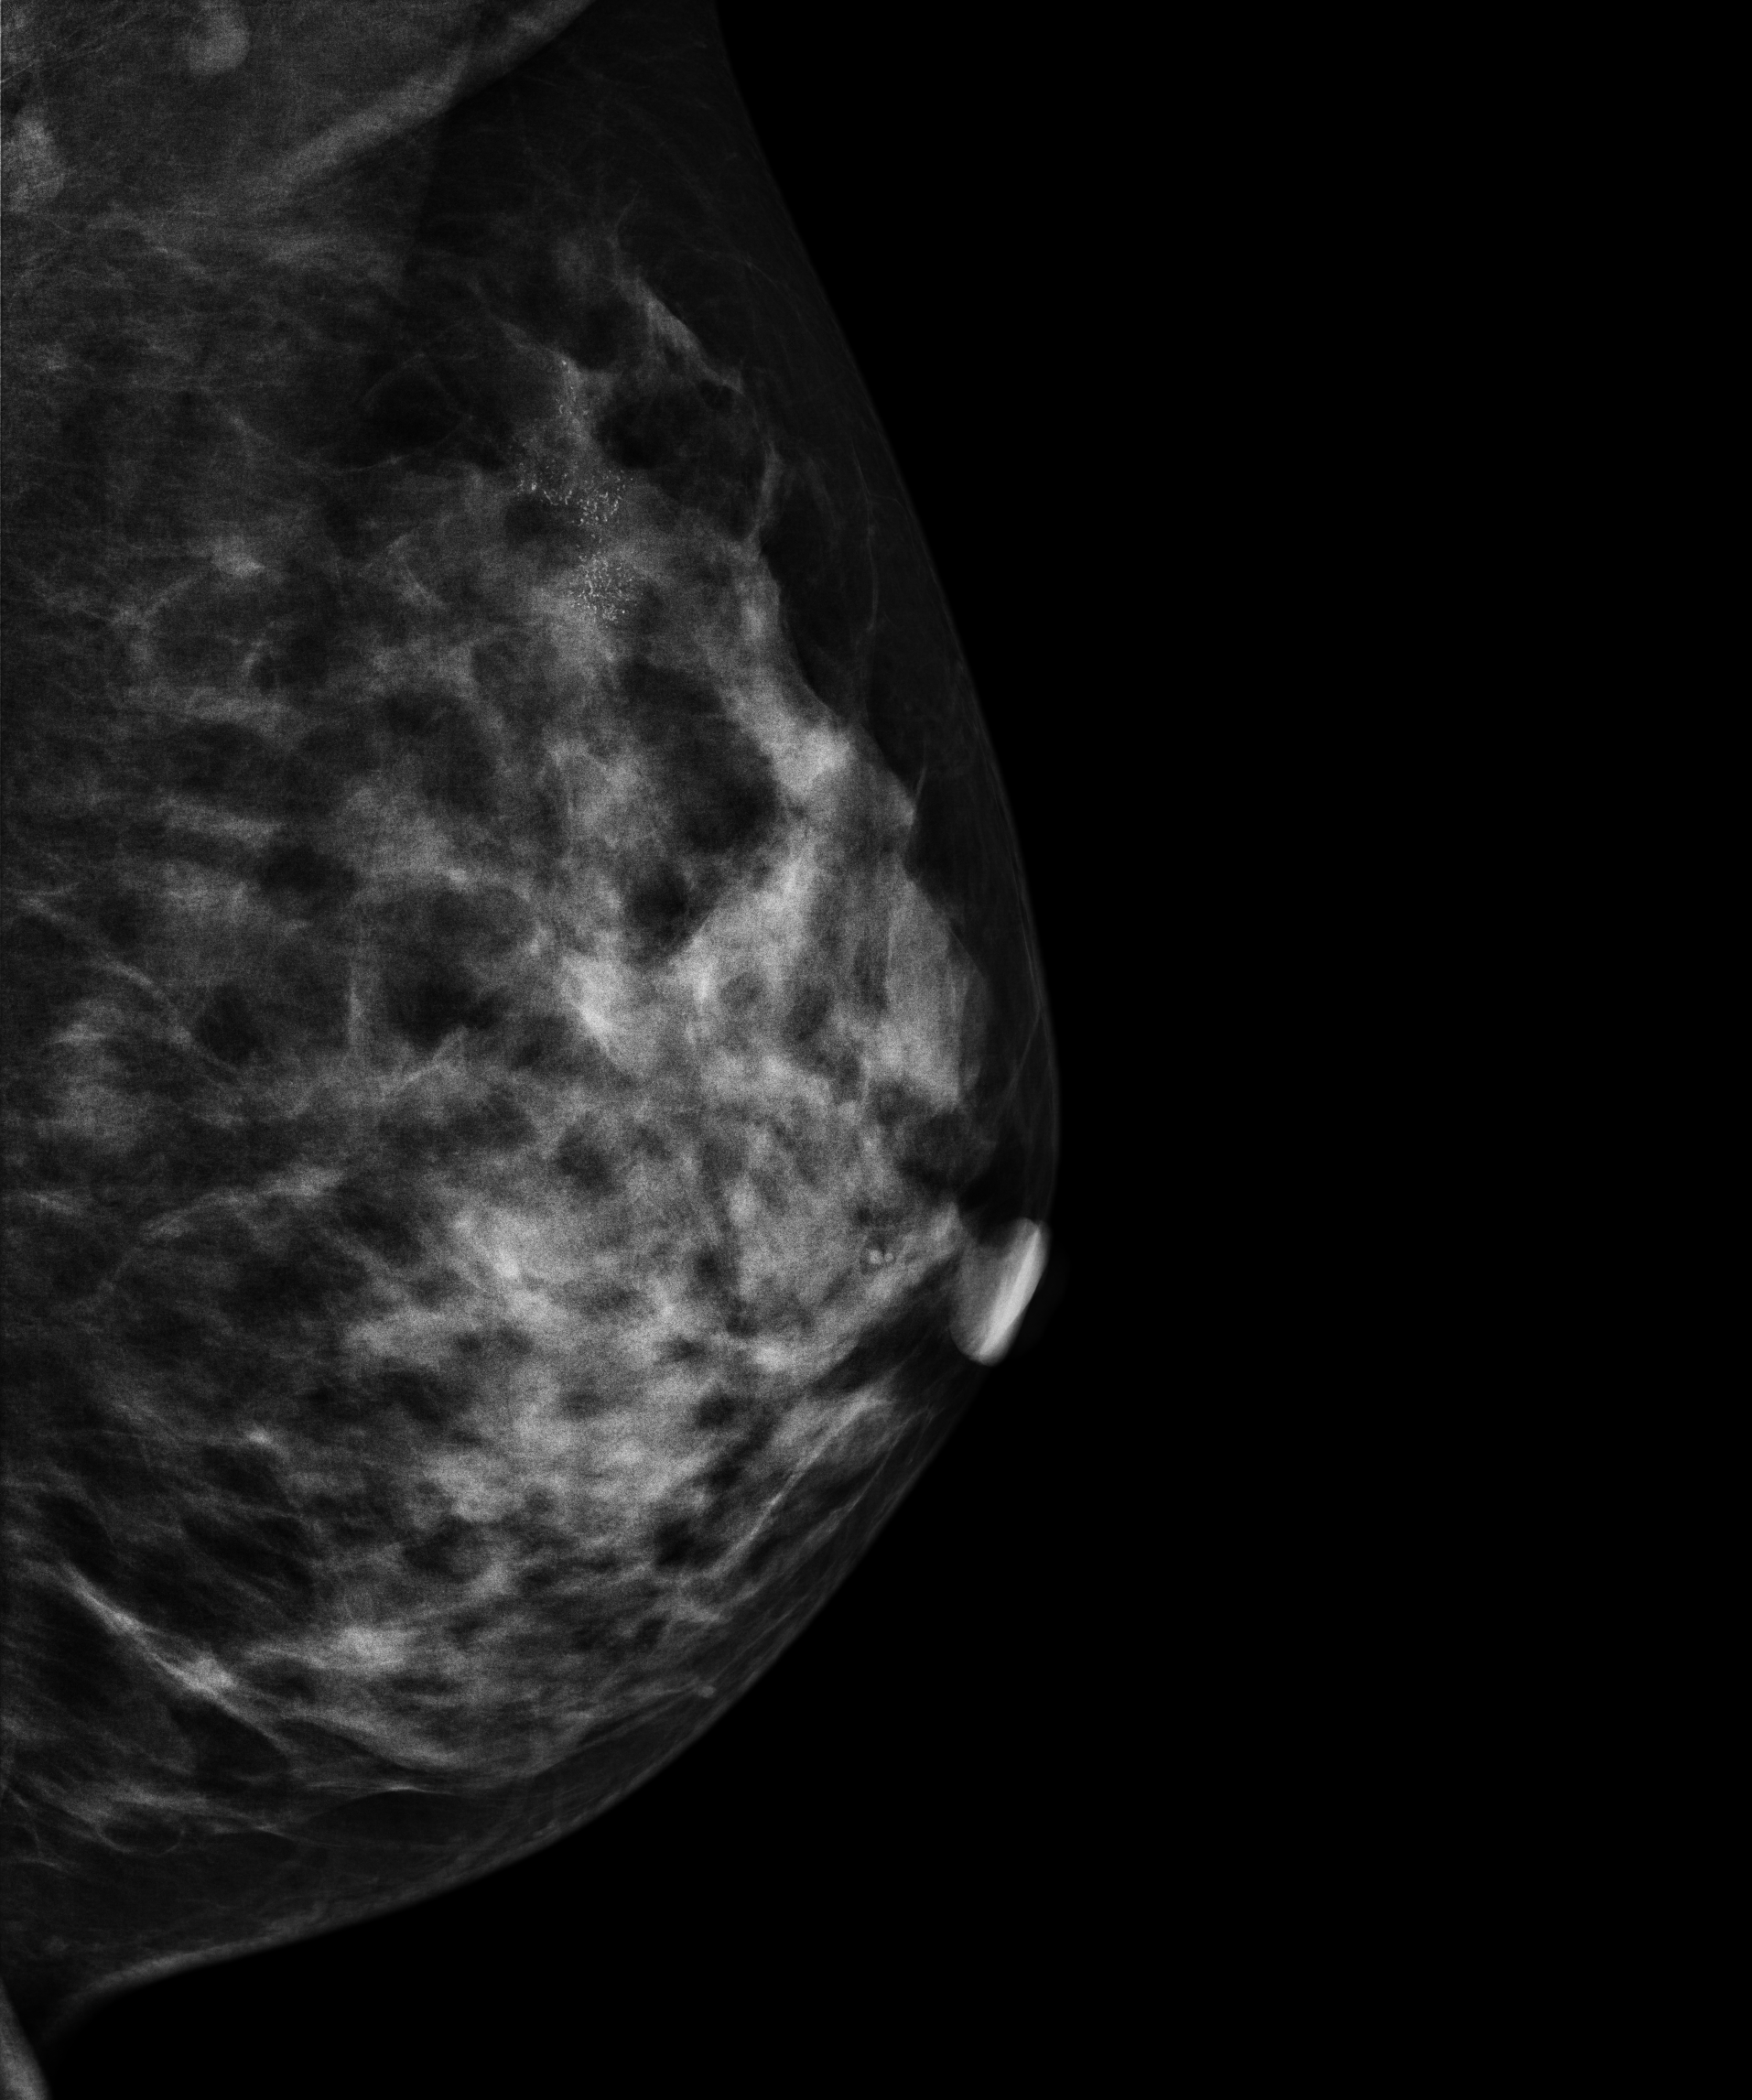
Mammogram, left breast, medio-lateral oblique view. 33-year-old patient.
This breast has calcifications, histologically confirmed malignant.